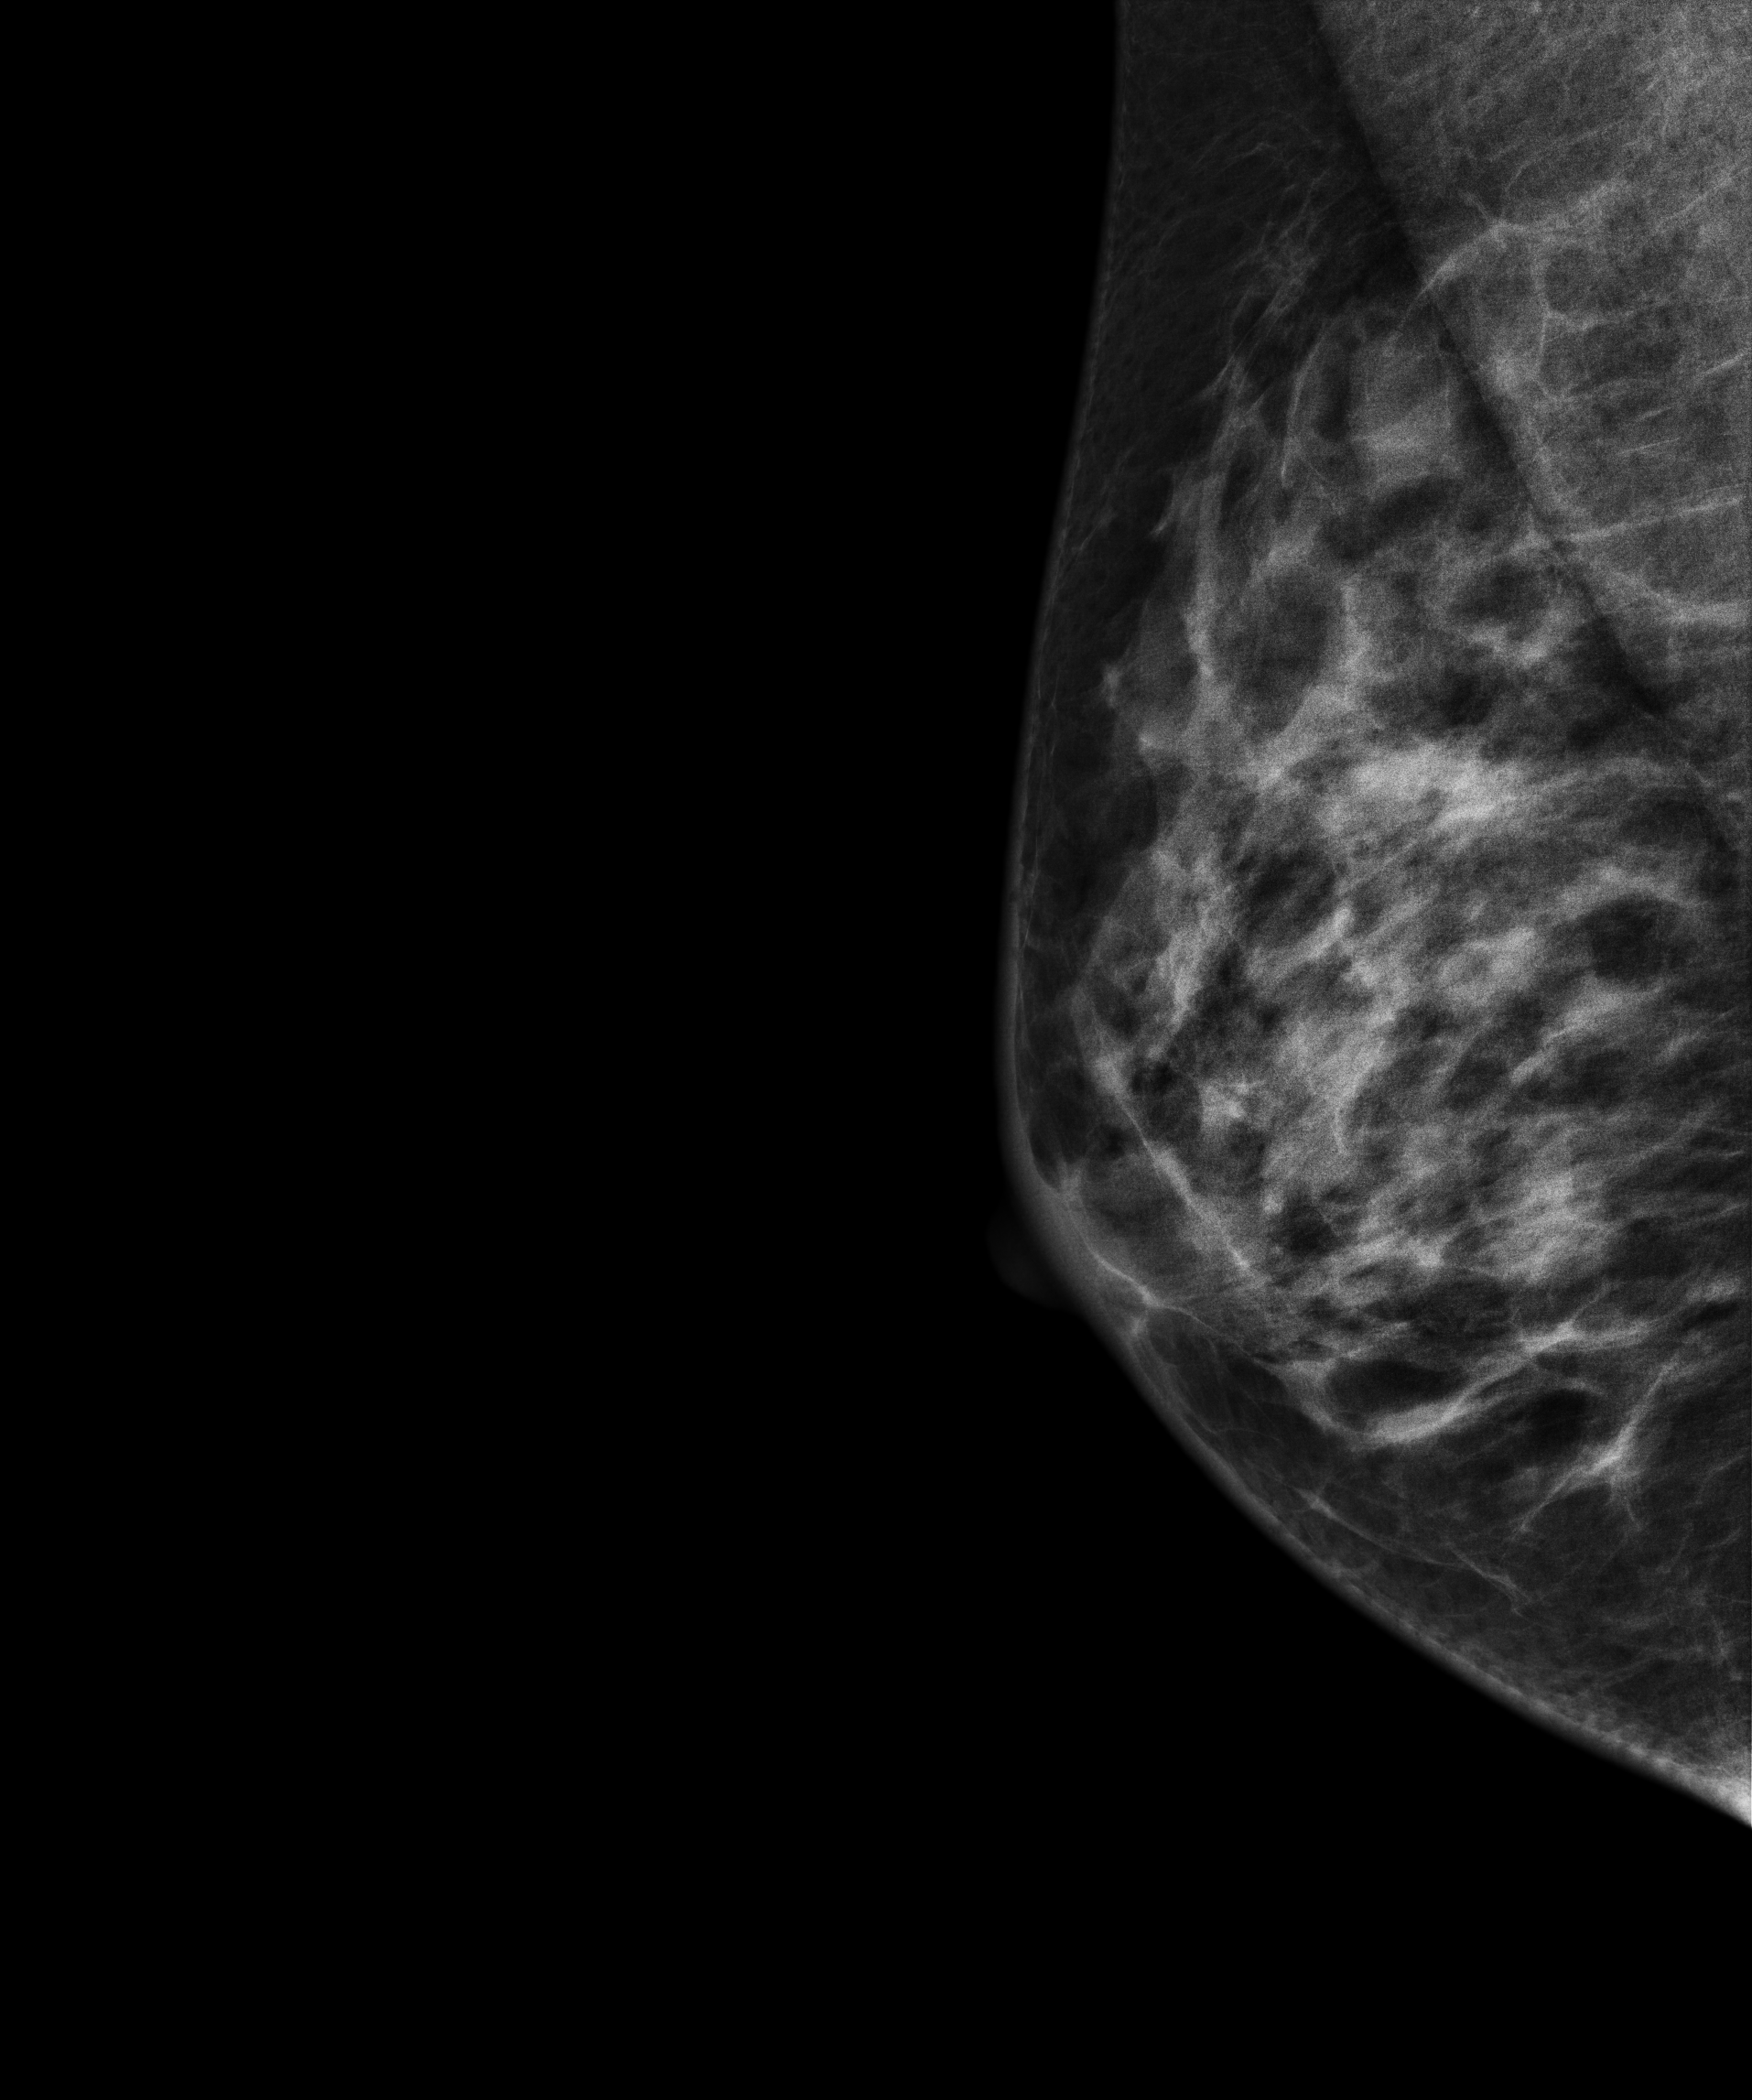
Right-breast mammogram, MLO. 41-year-old patient.
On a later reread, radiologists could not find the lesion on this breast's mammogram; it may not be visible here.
This breast has a mass, histologically confirmed benign.